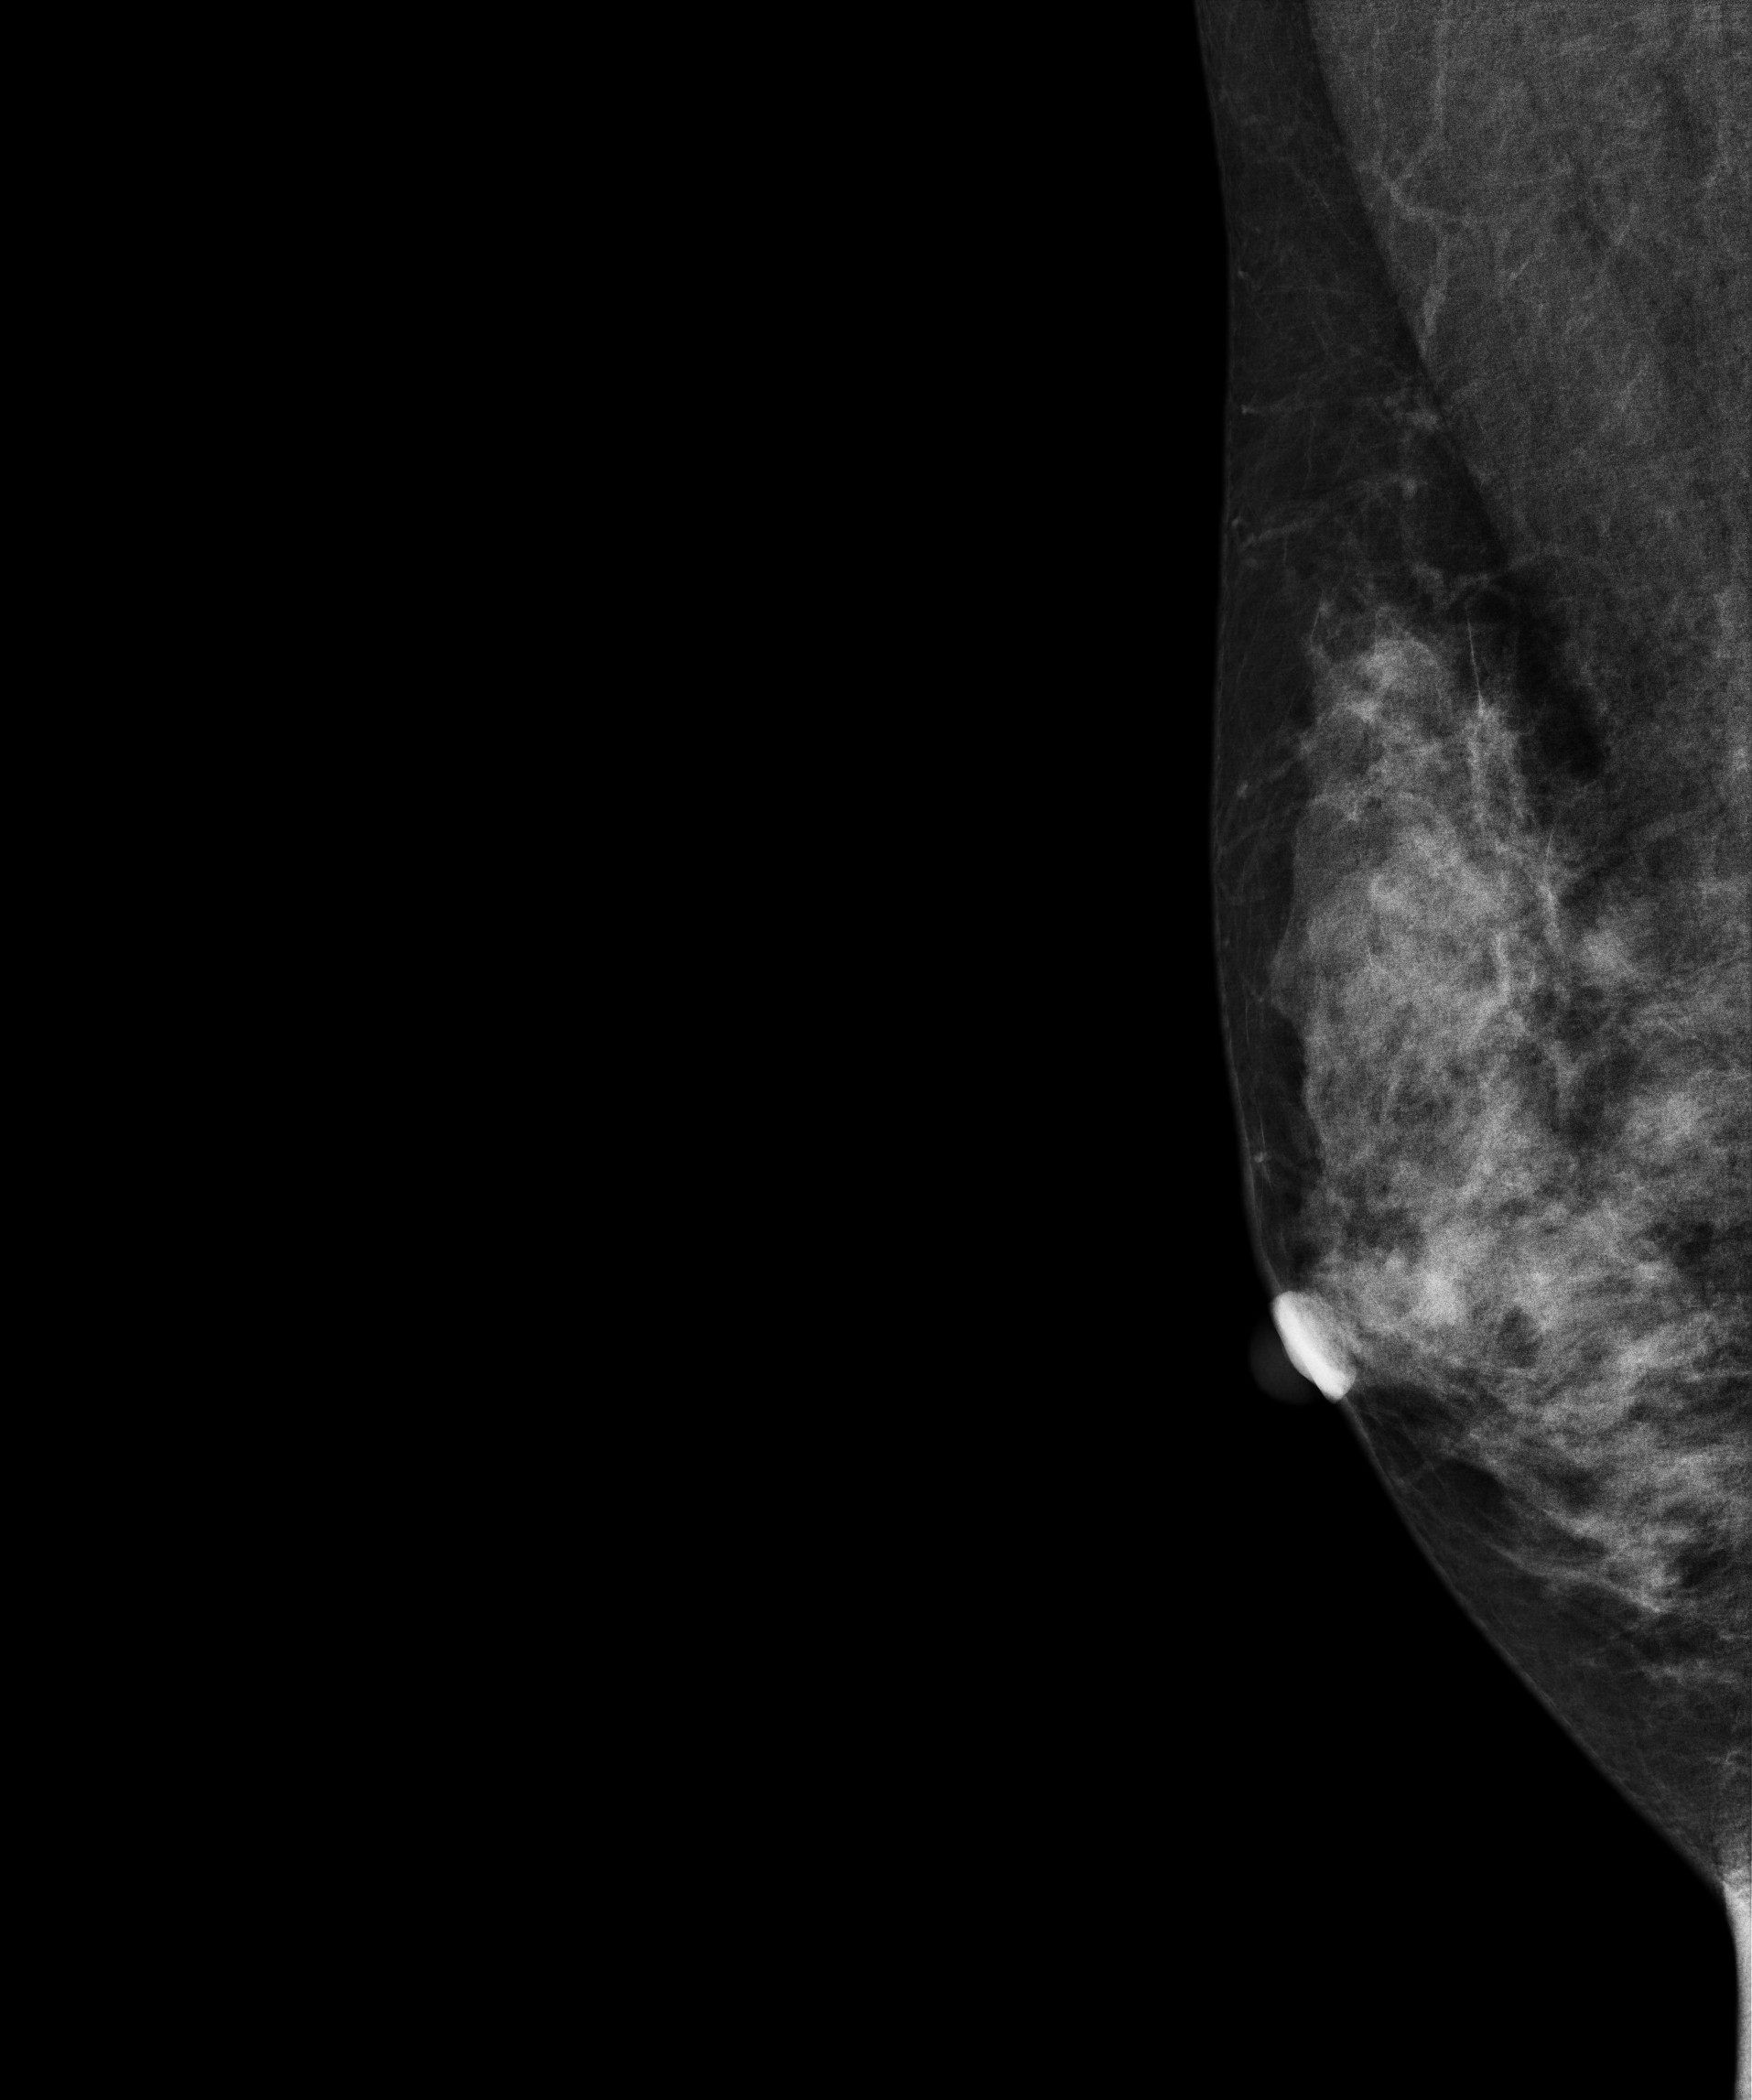
Right-breast mammogram, medio-lateral oblique. 40-year-old patient.
Contralateral breast — no documented abnormality on this side.